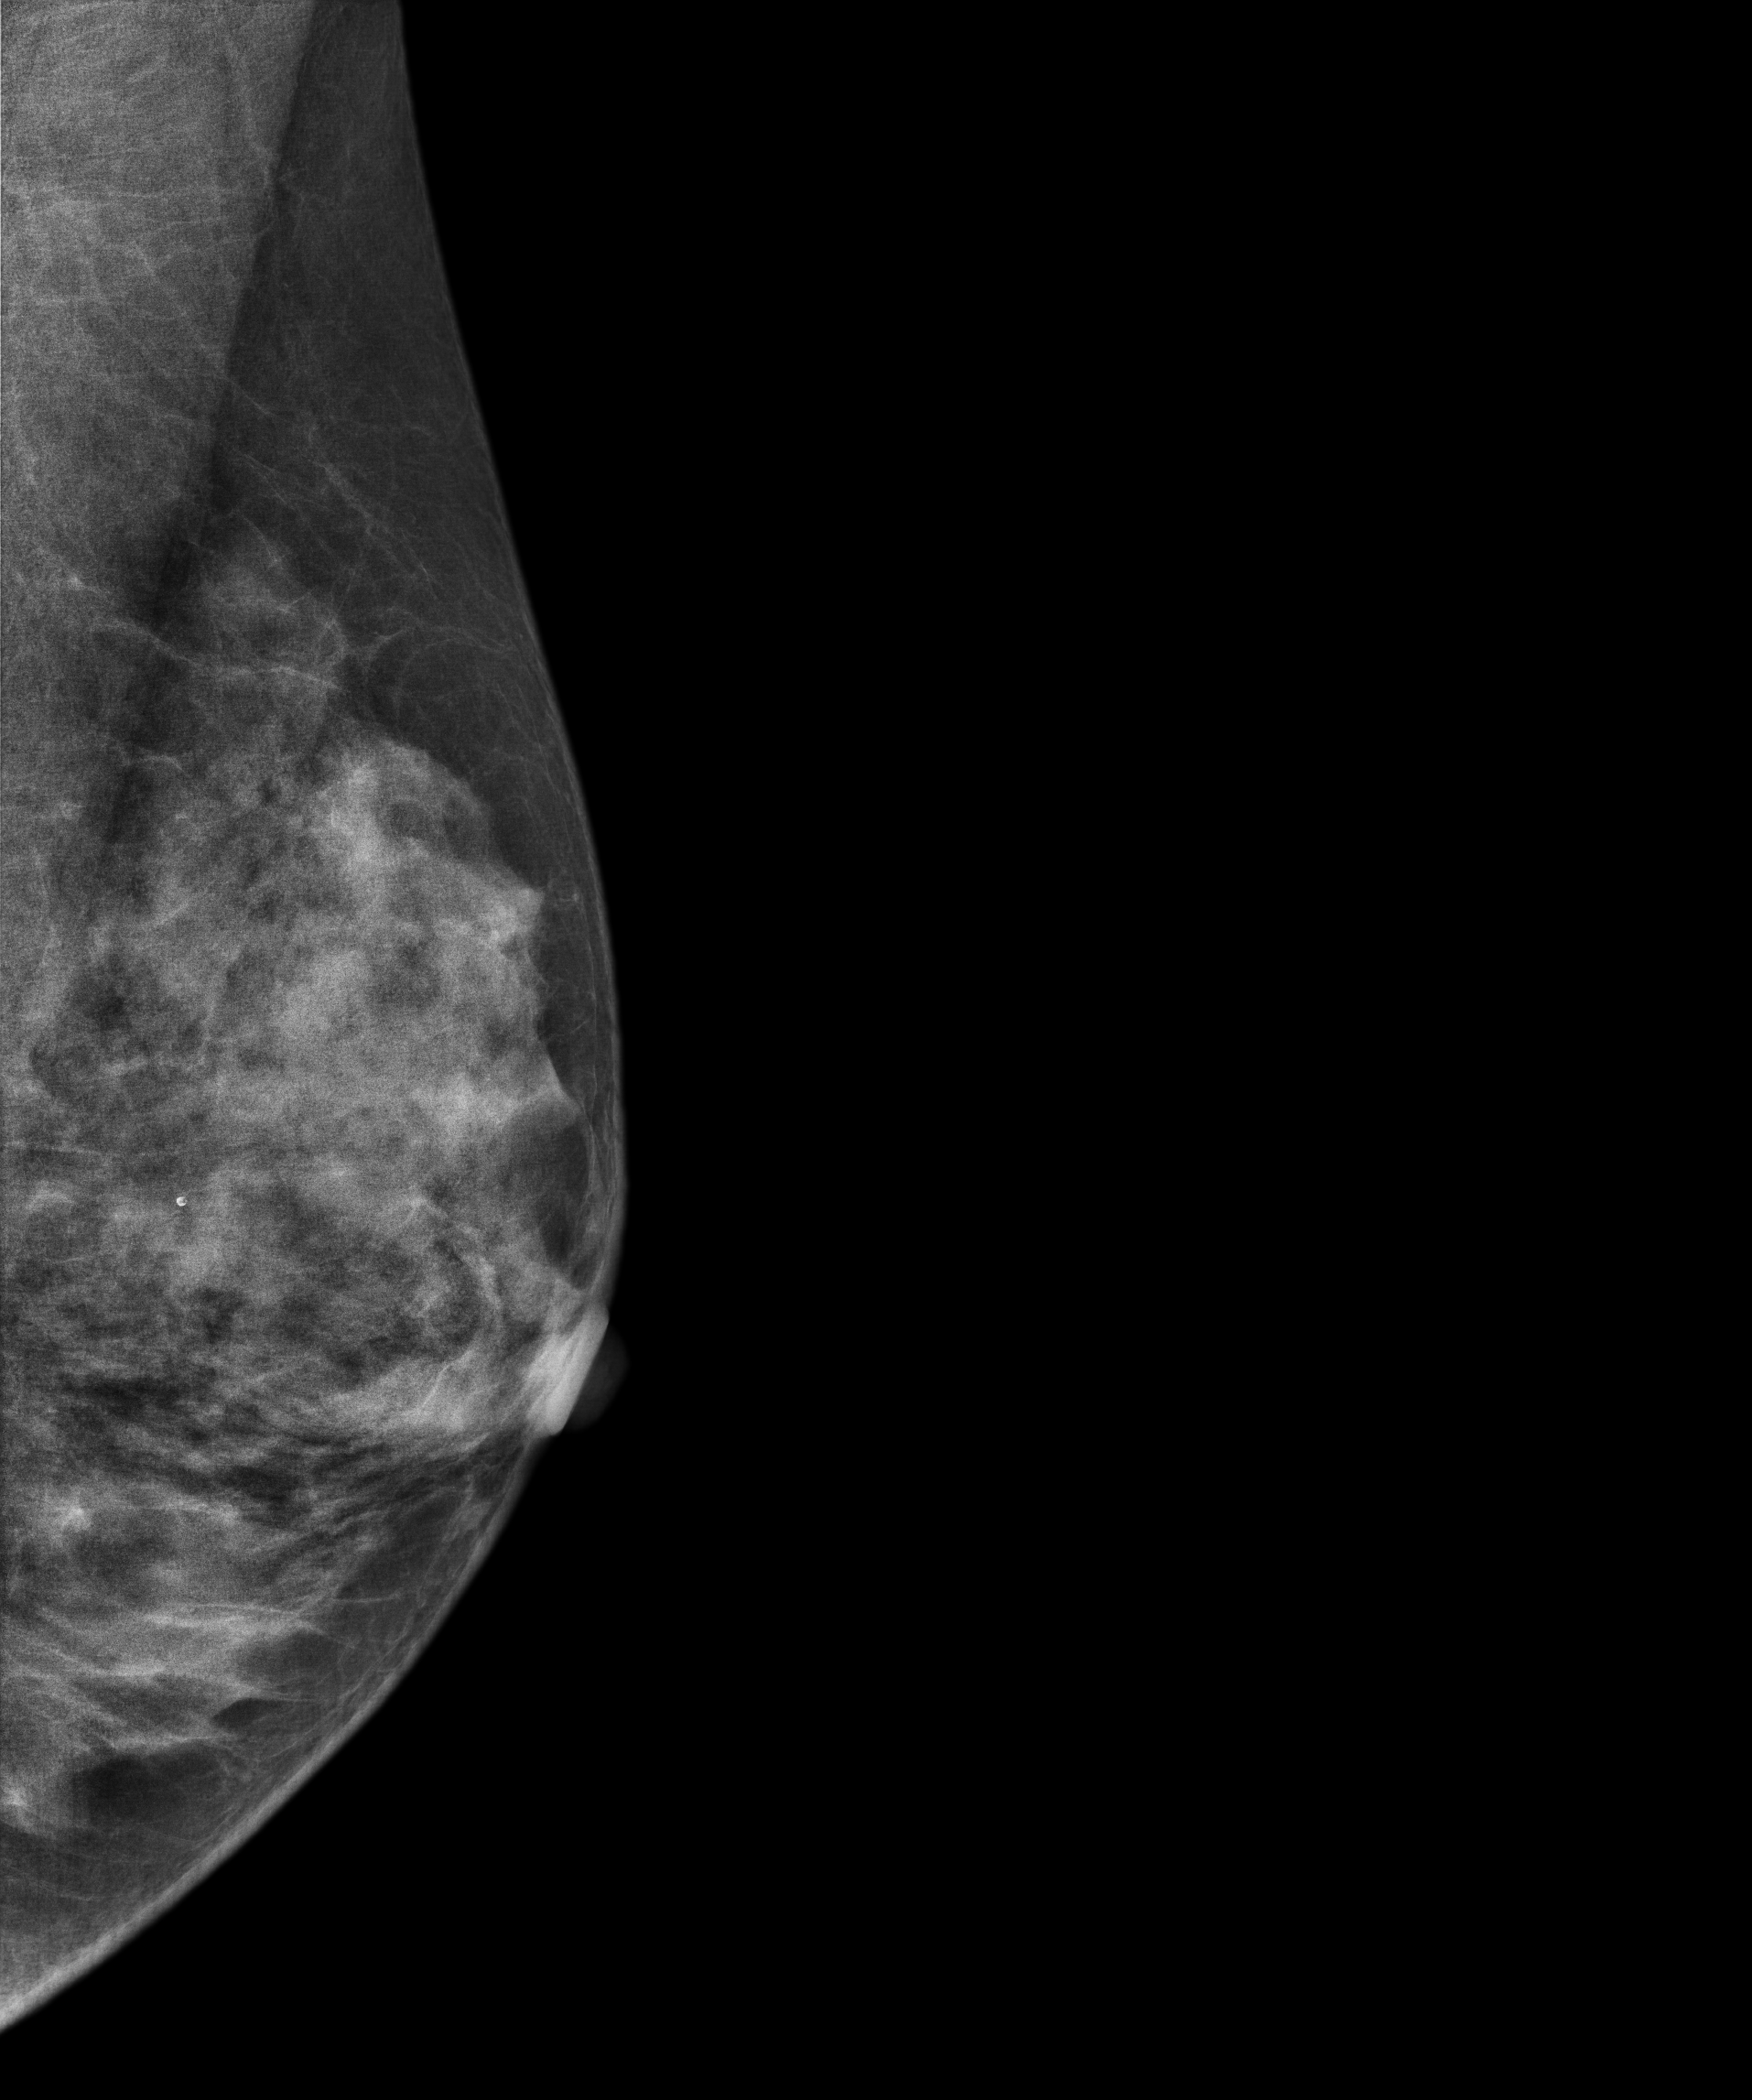
Mammogram — left medio-lateral oblique. 49 y/o patient.
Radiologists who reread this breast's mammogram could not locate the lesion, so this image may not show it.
This breast has a mass, histologically confirmed benign.